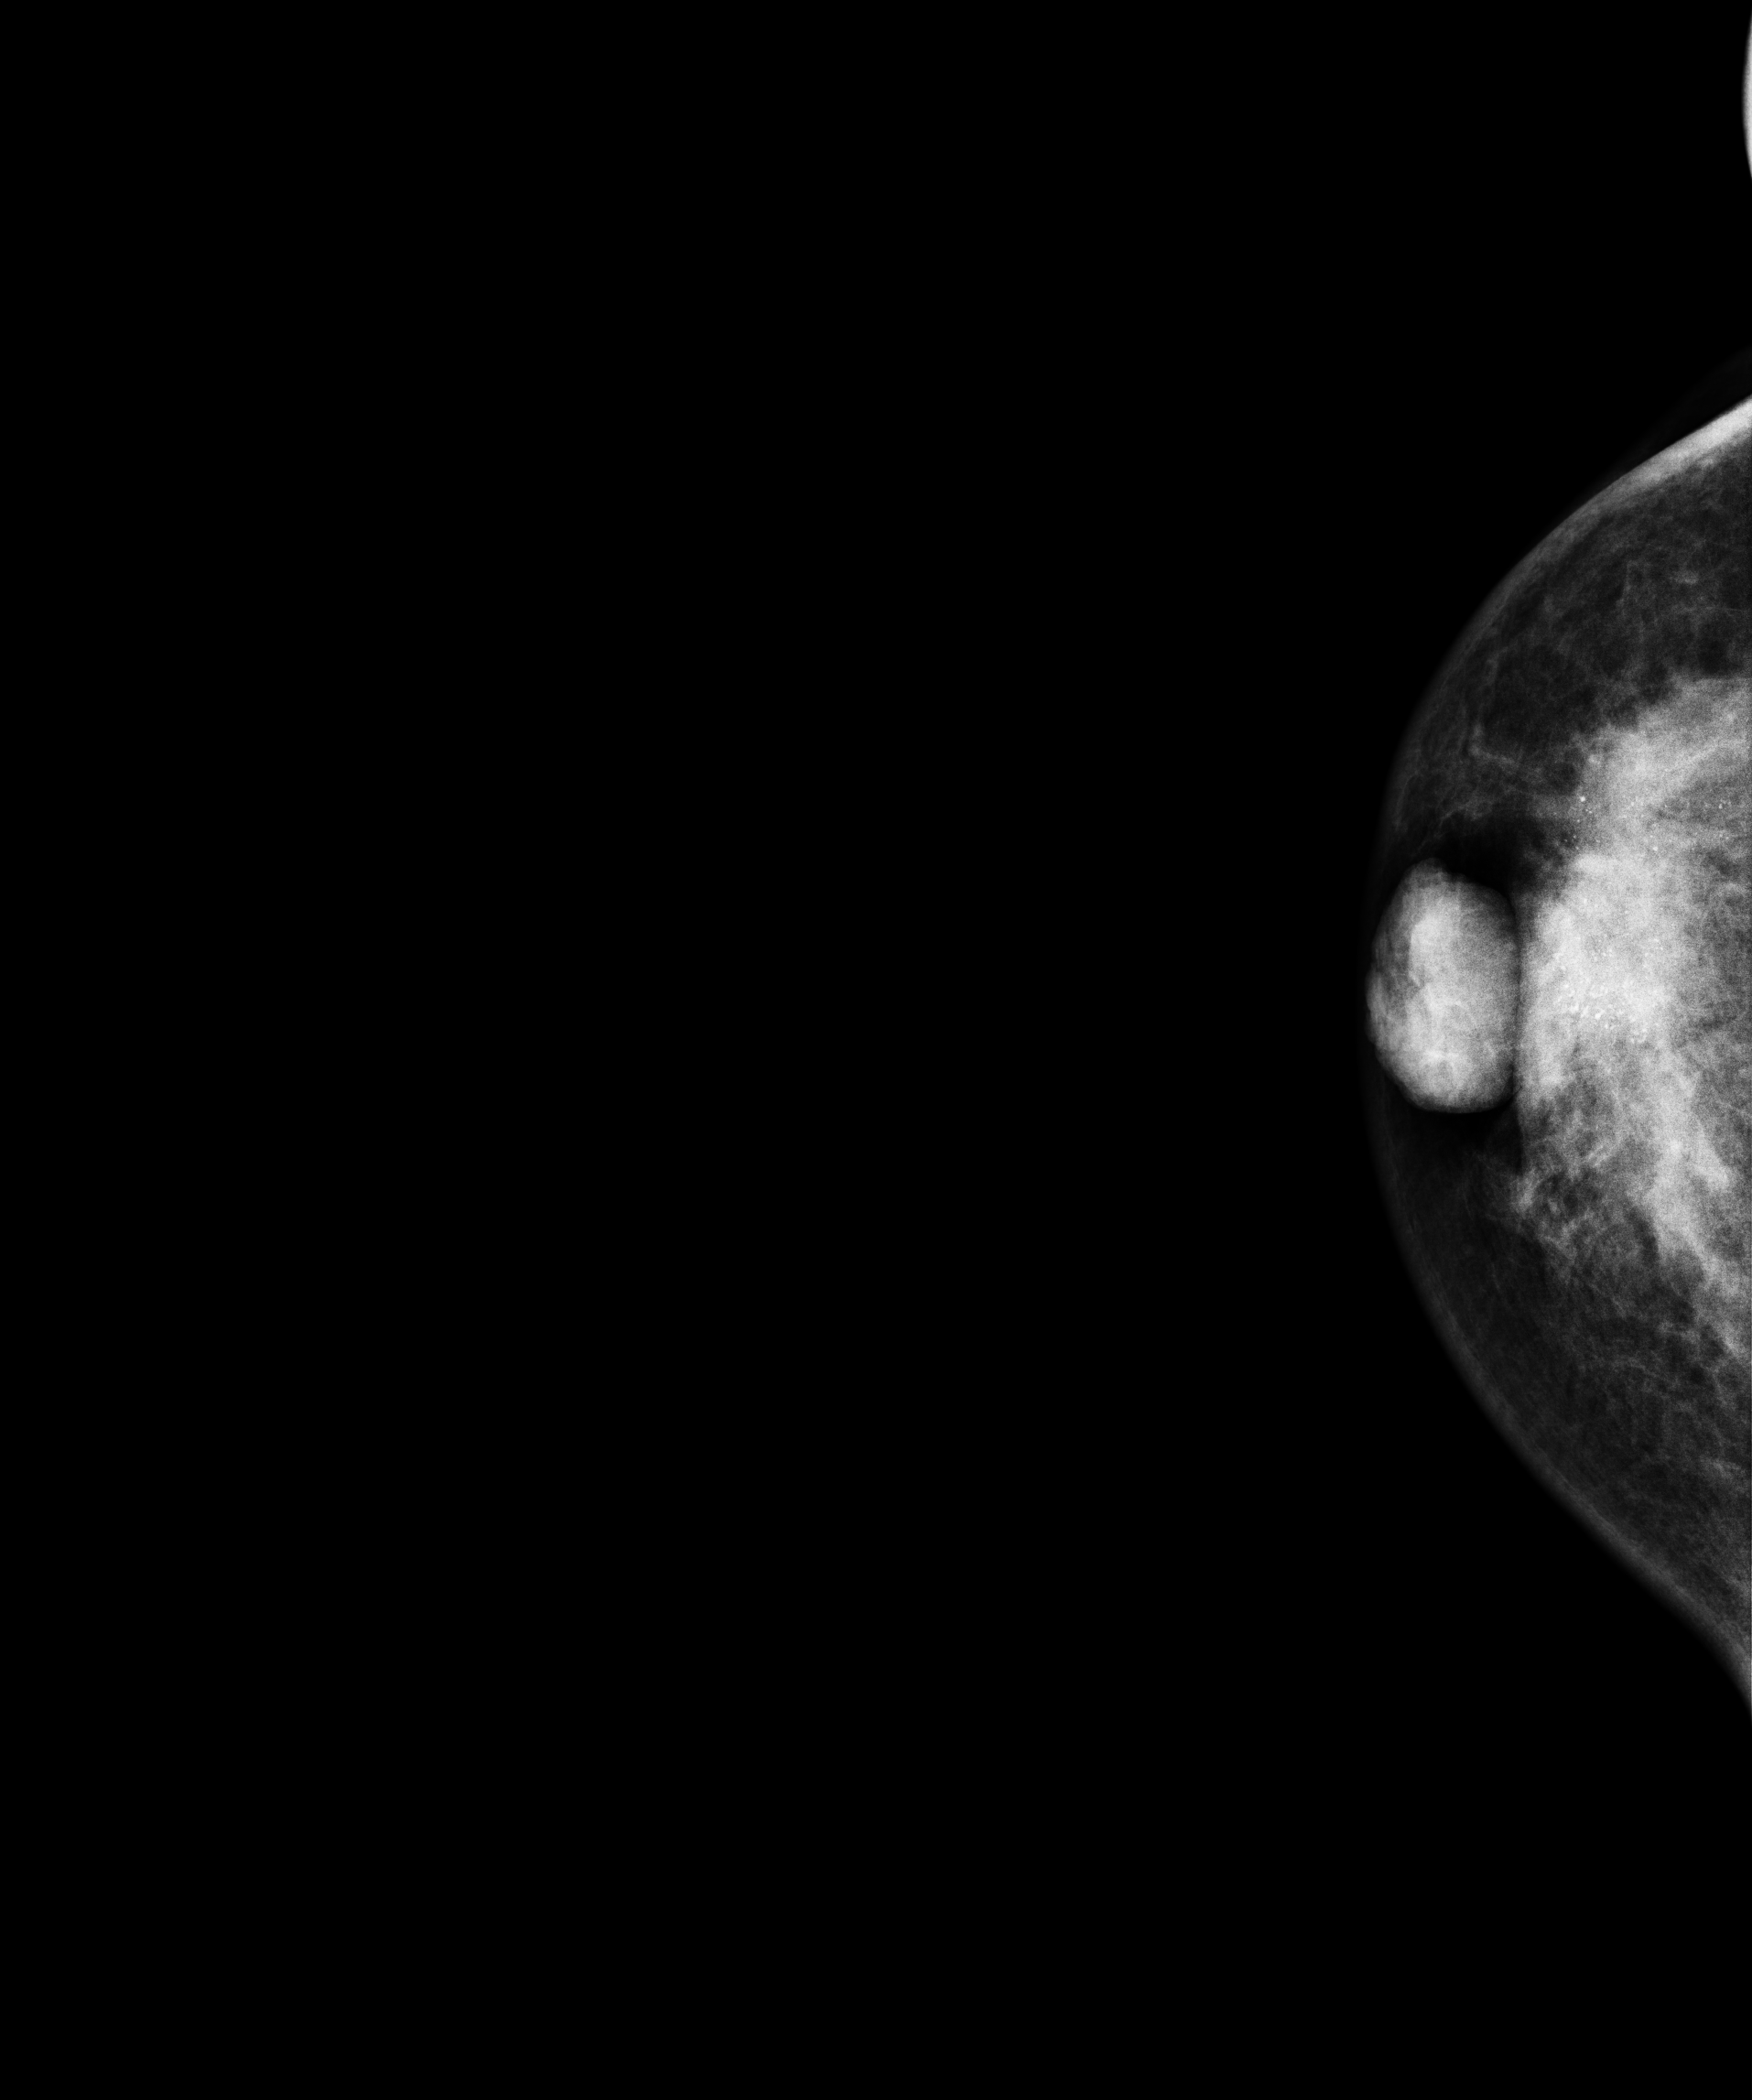
Mammogram — right cranio-caudal. 46-year-old patient.
This breast has calcifications, pathology-confirmed malignant. Molecular subtype: luminal B.